Right-breast mammogram, MLO. 51 y/o patient.
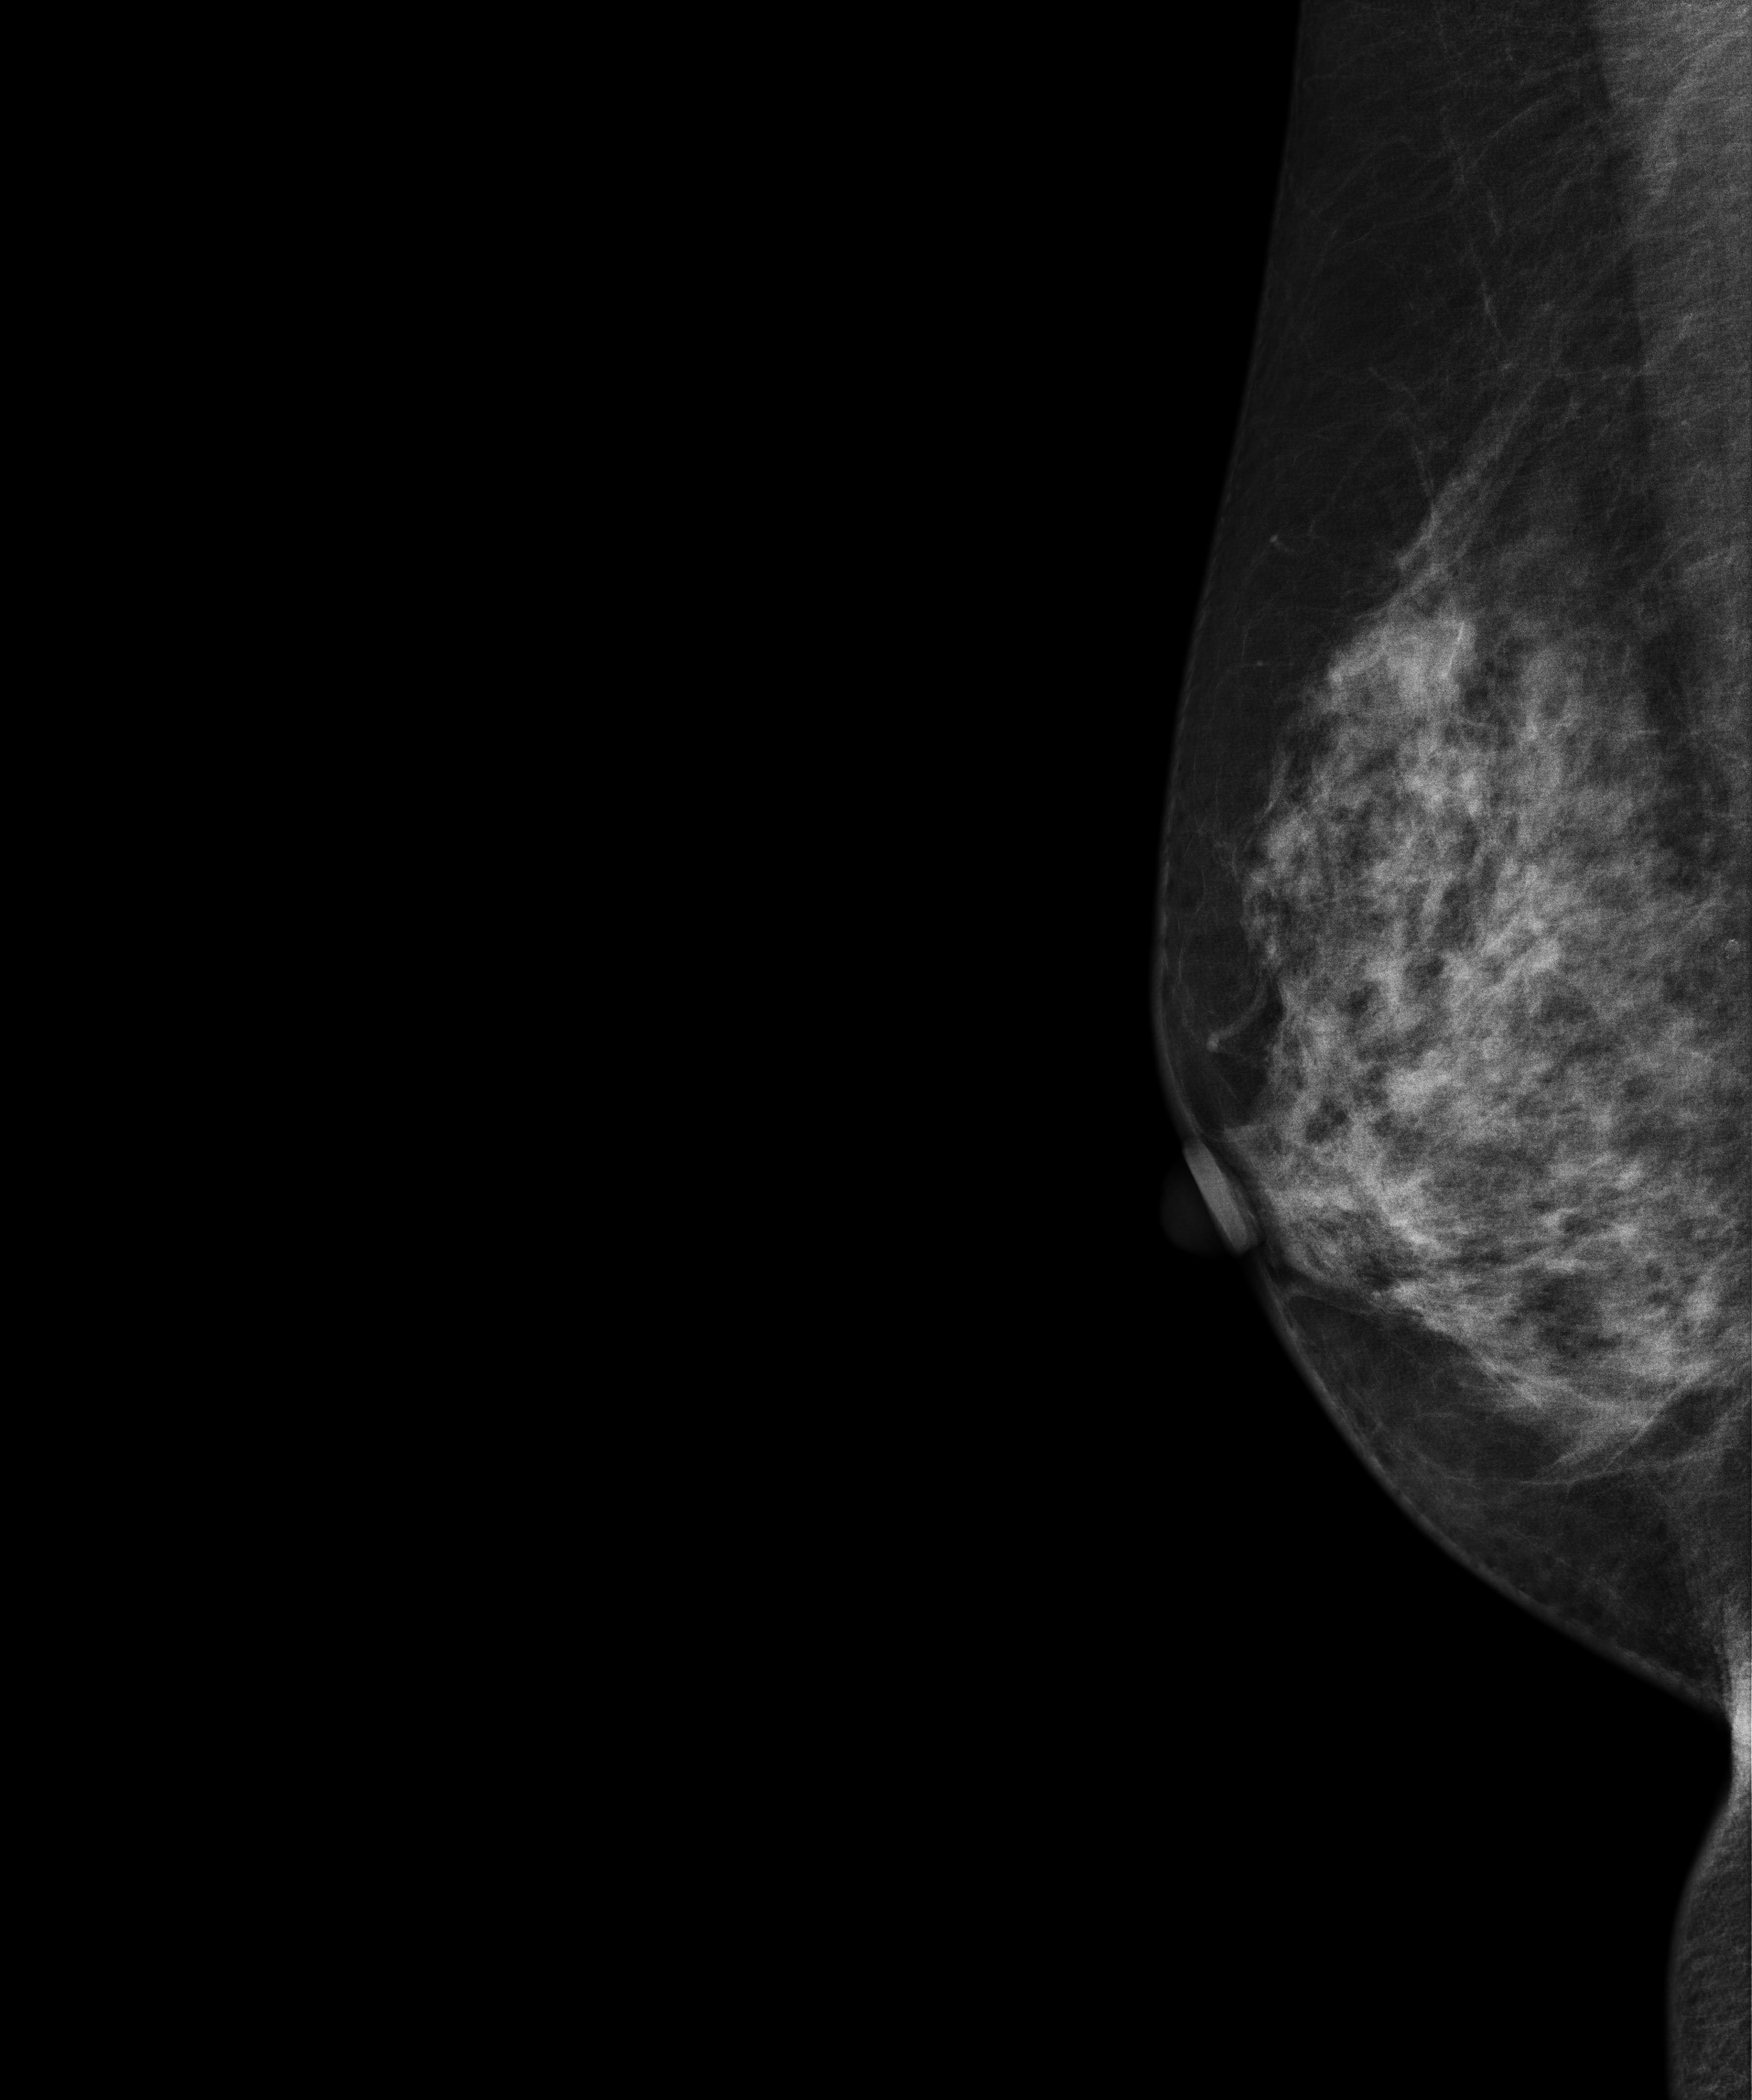
Contralateral breast — no documented abnormality on this side.